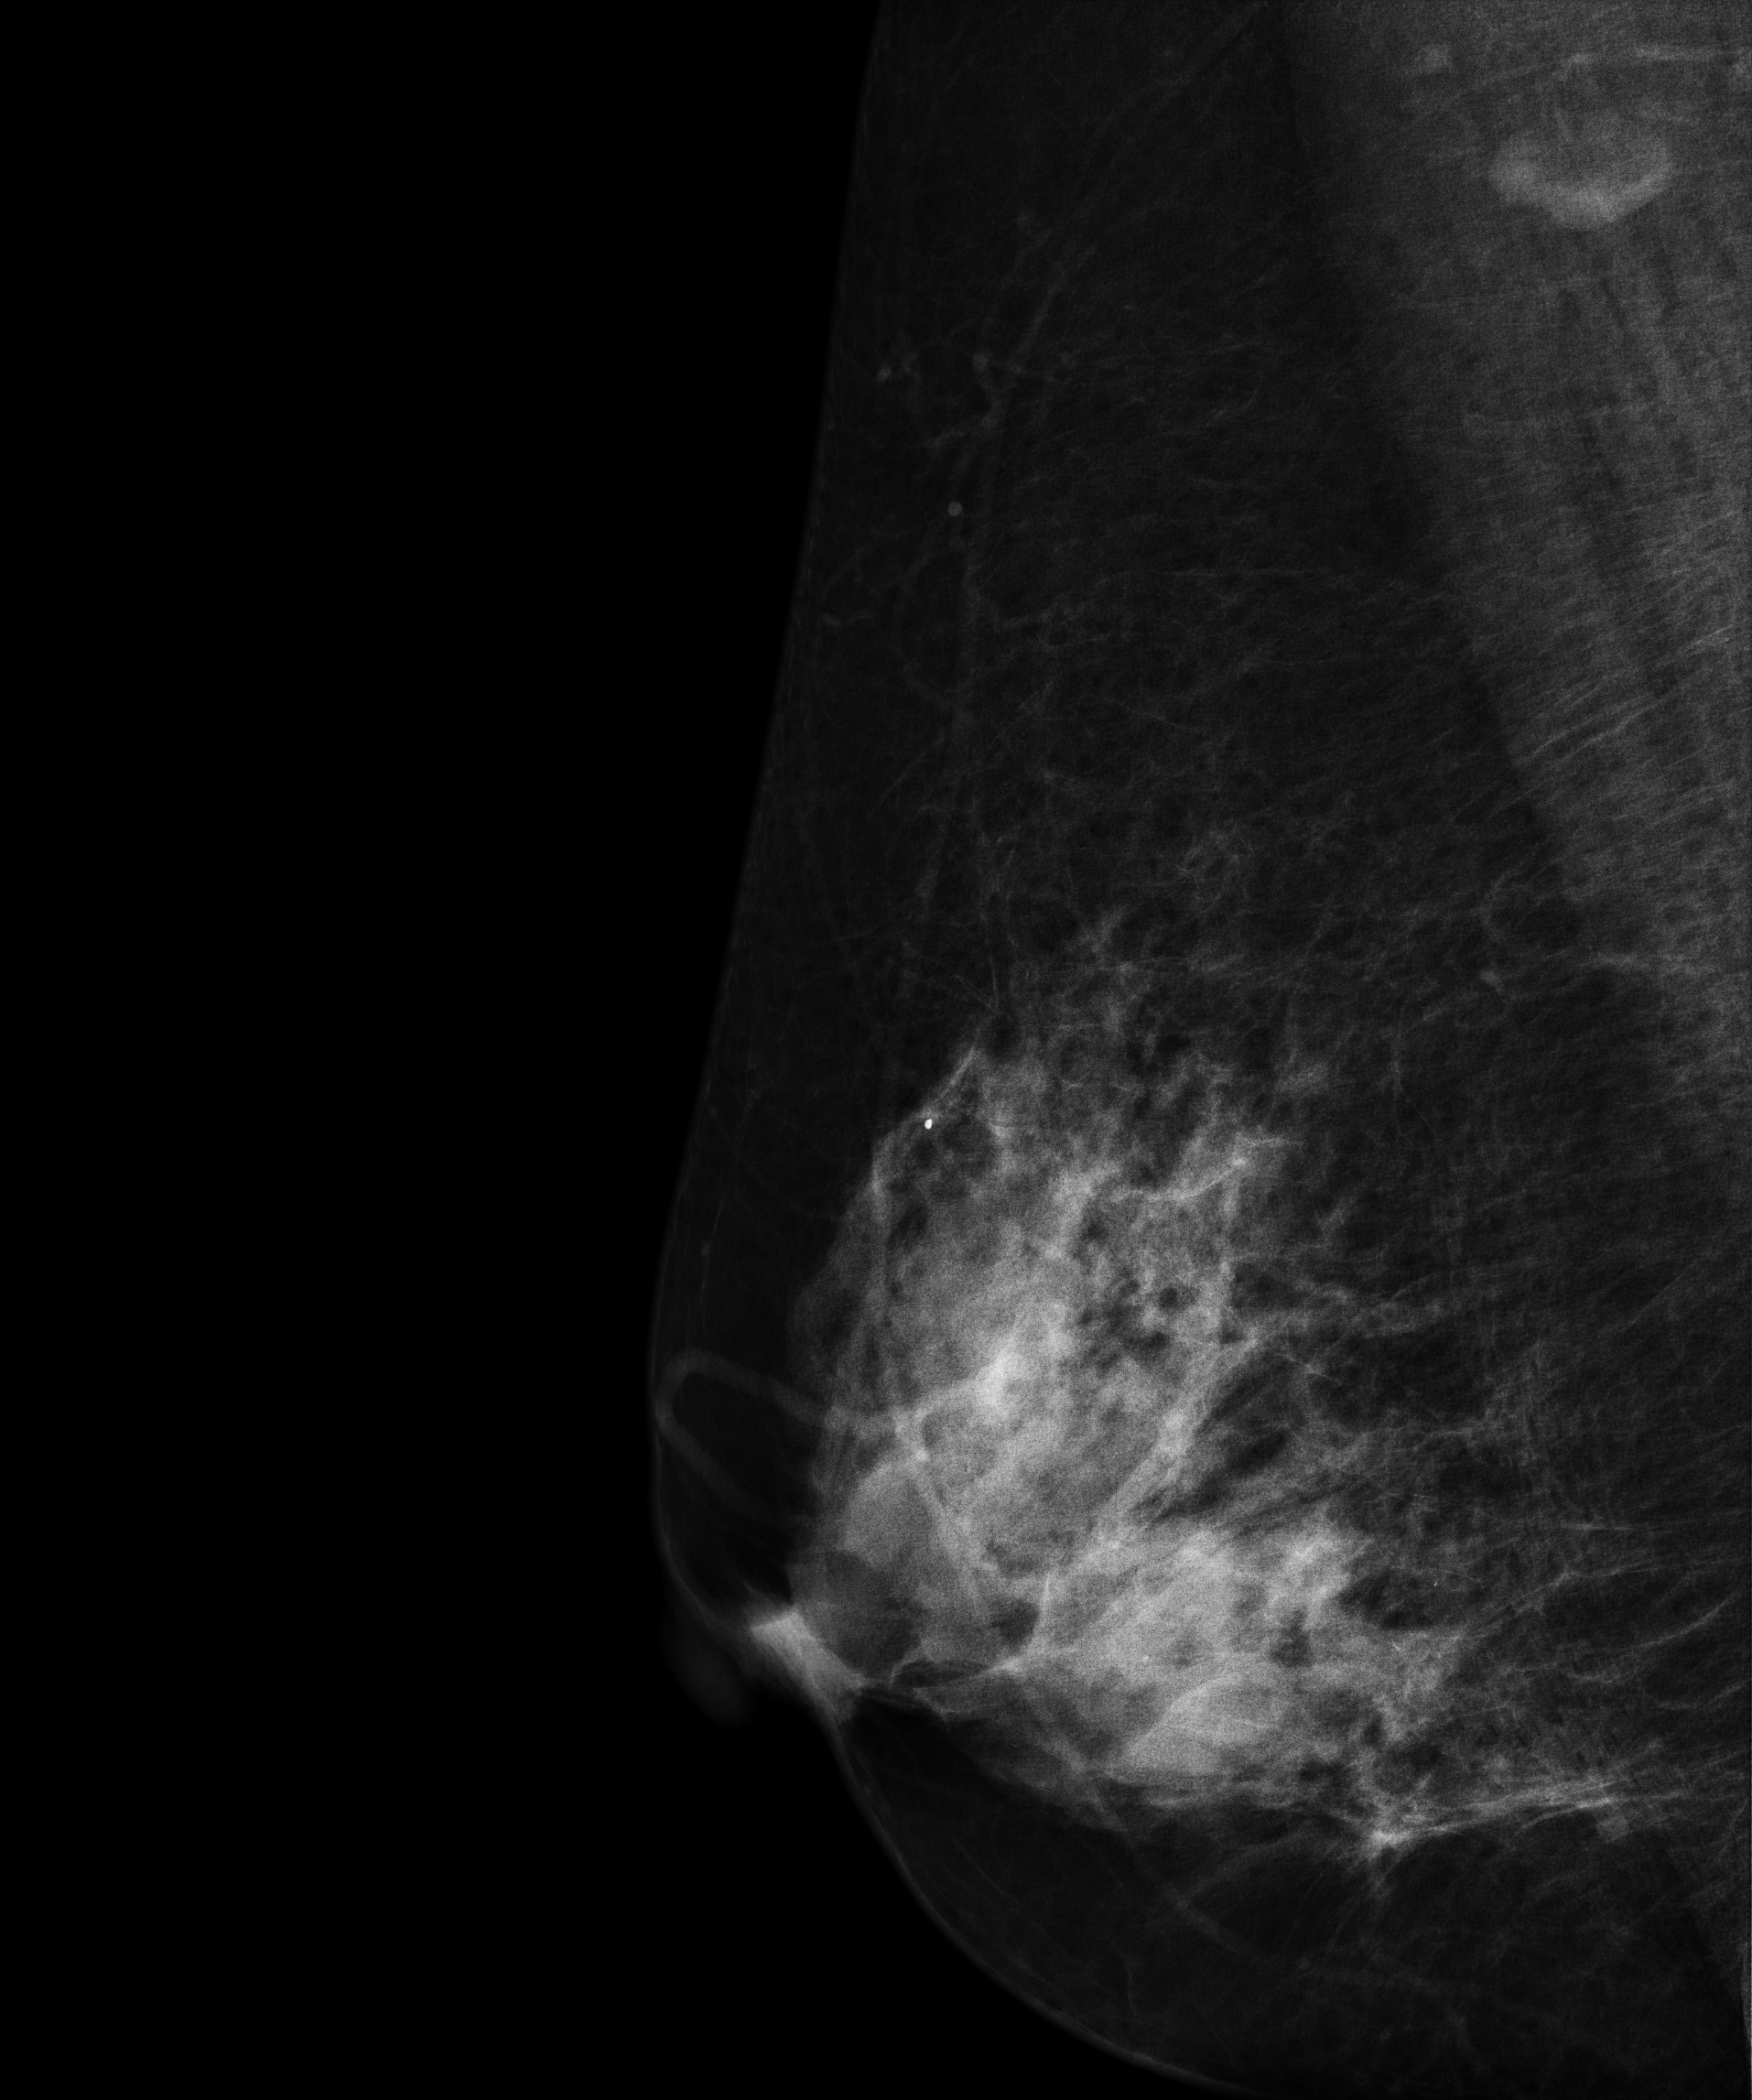
Right-breast mammogram, MLO. 64 y/o patient.
Contralateral breast — no documented abnormality on this side.